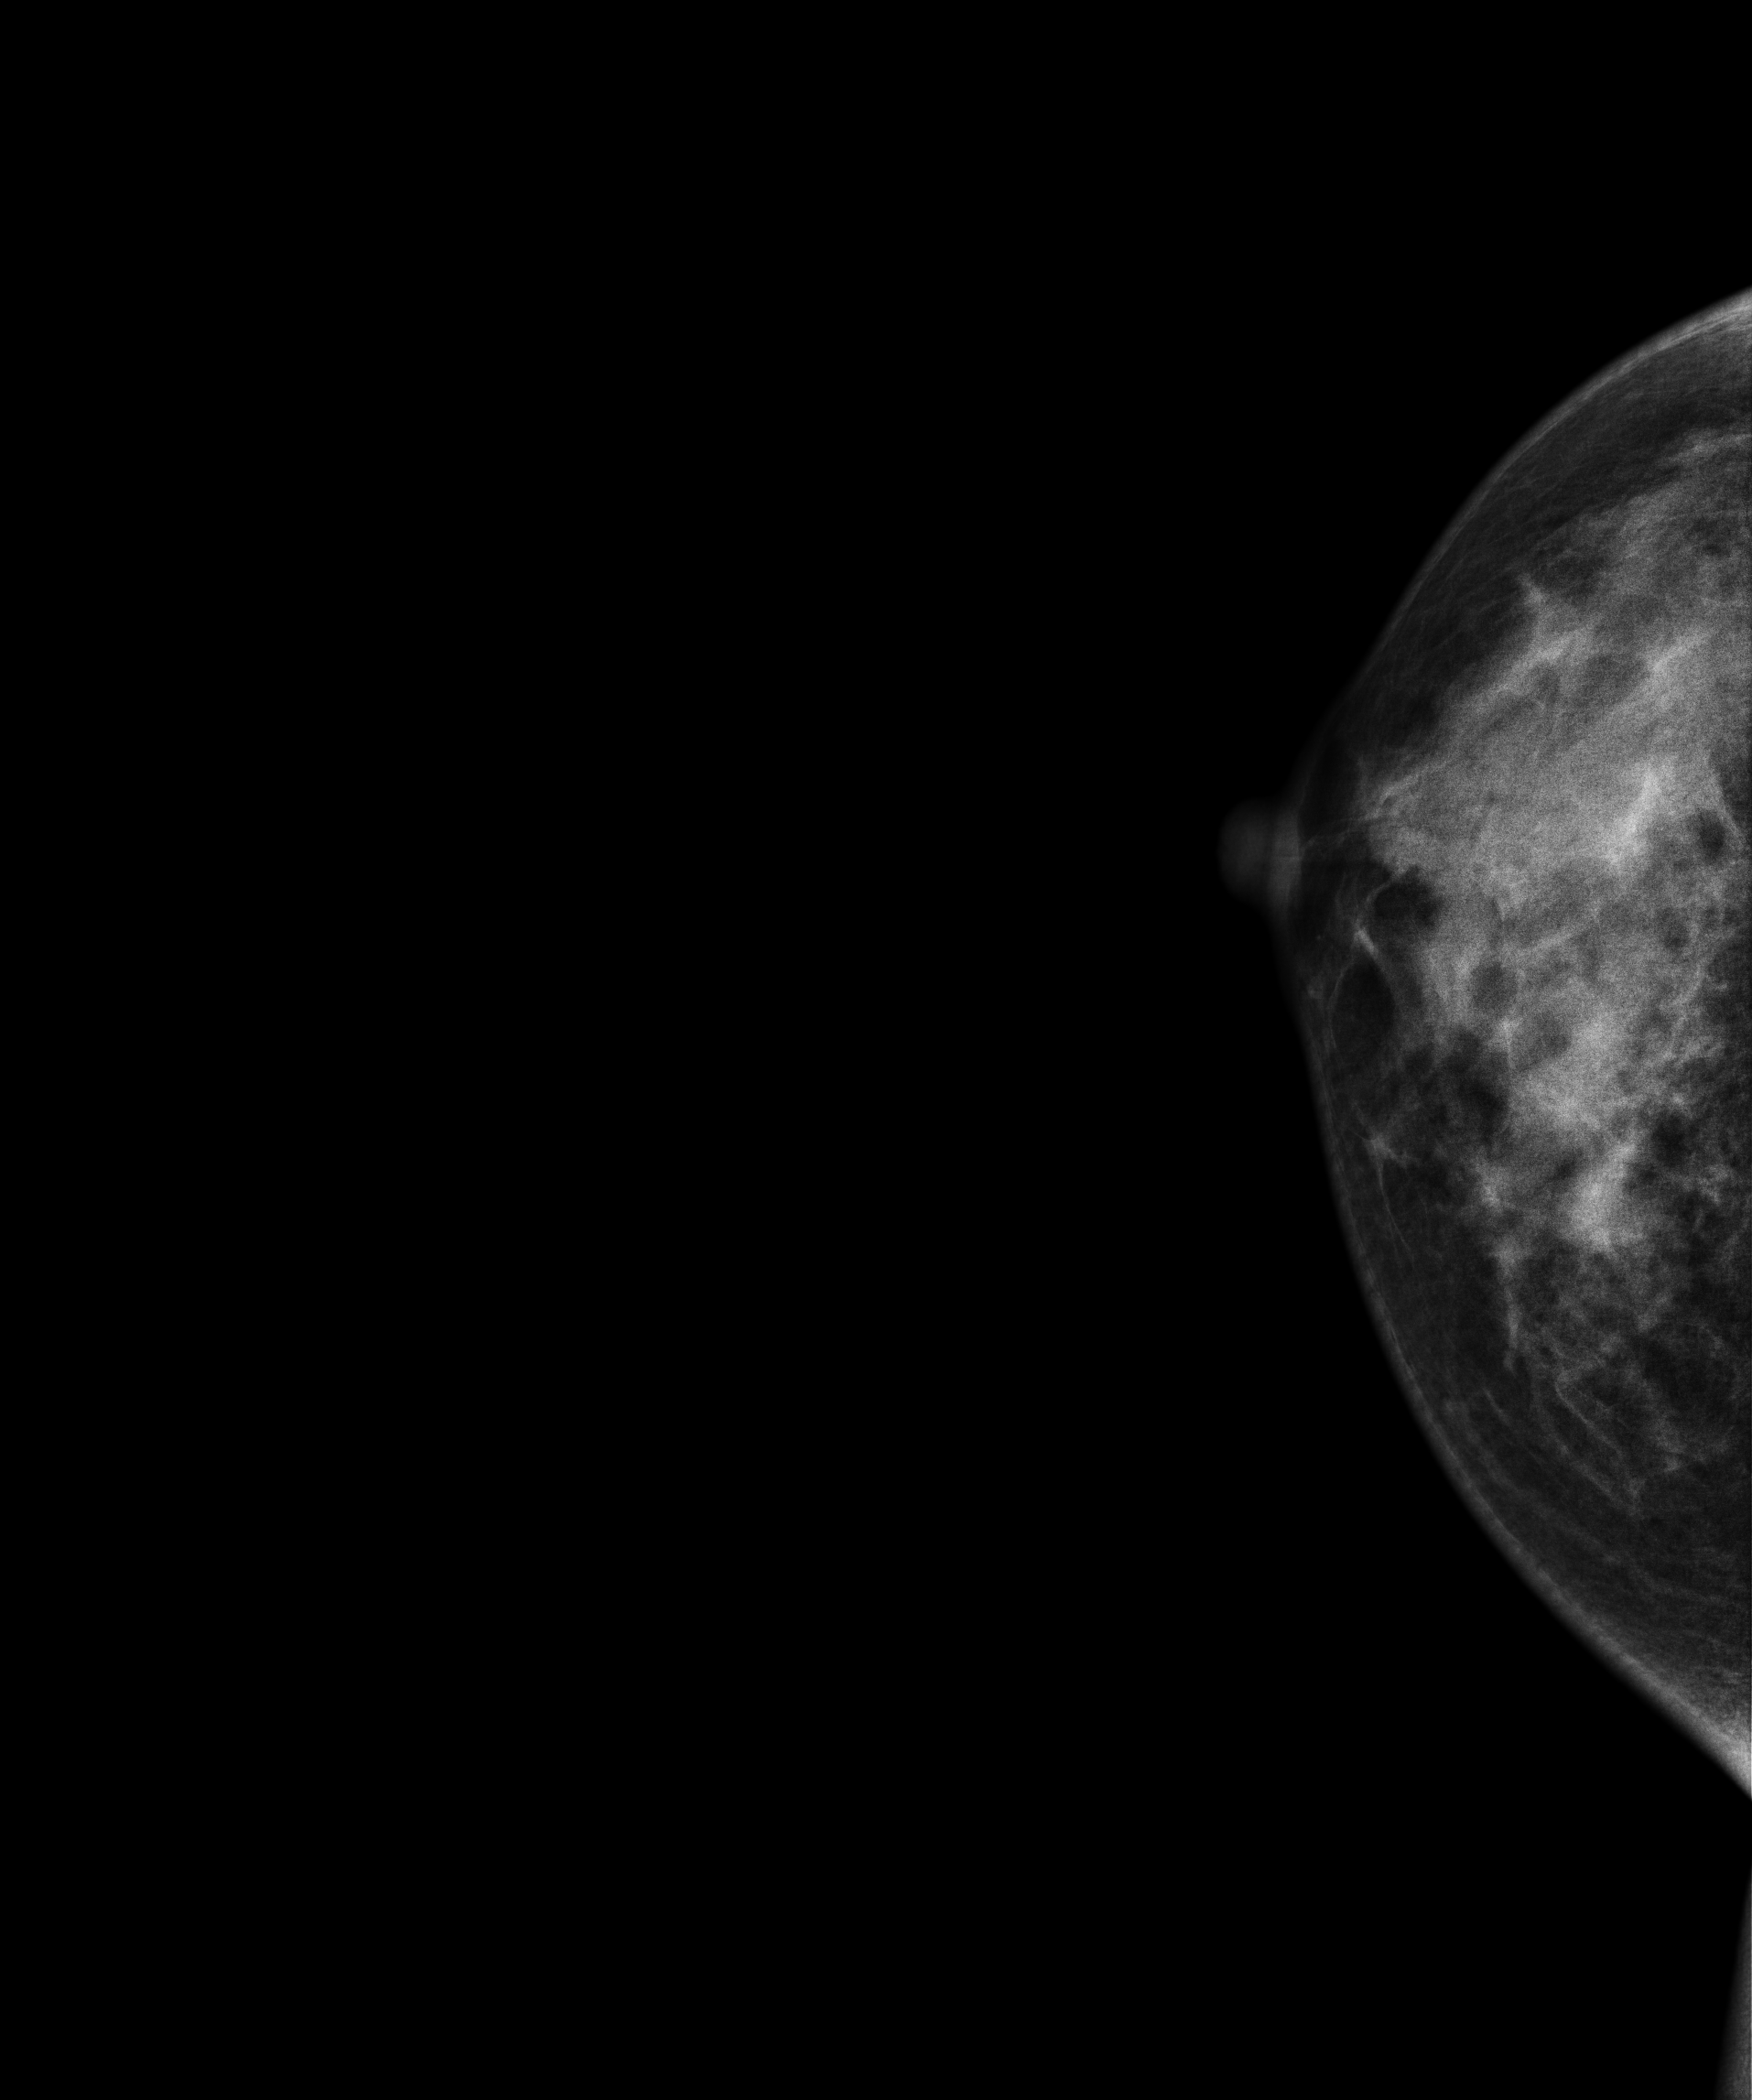
Right-breast mammogram, cranio-caudal. 30-year-old patient.
Contralateral breast — no documented abnormality on this side.